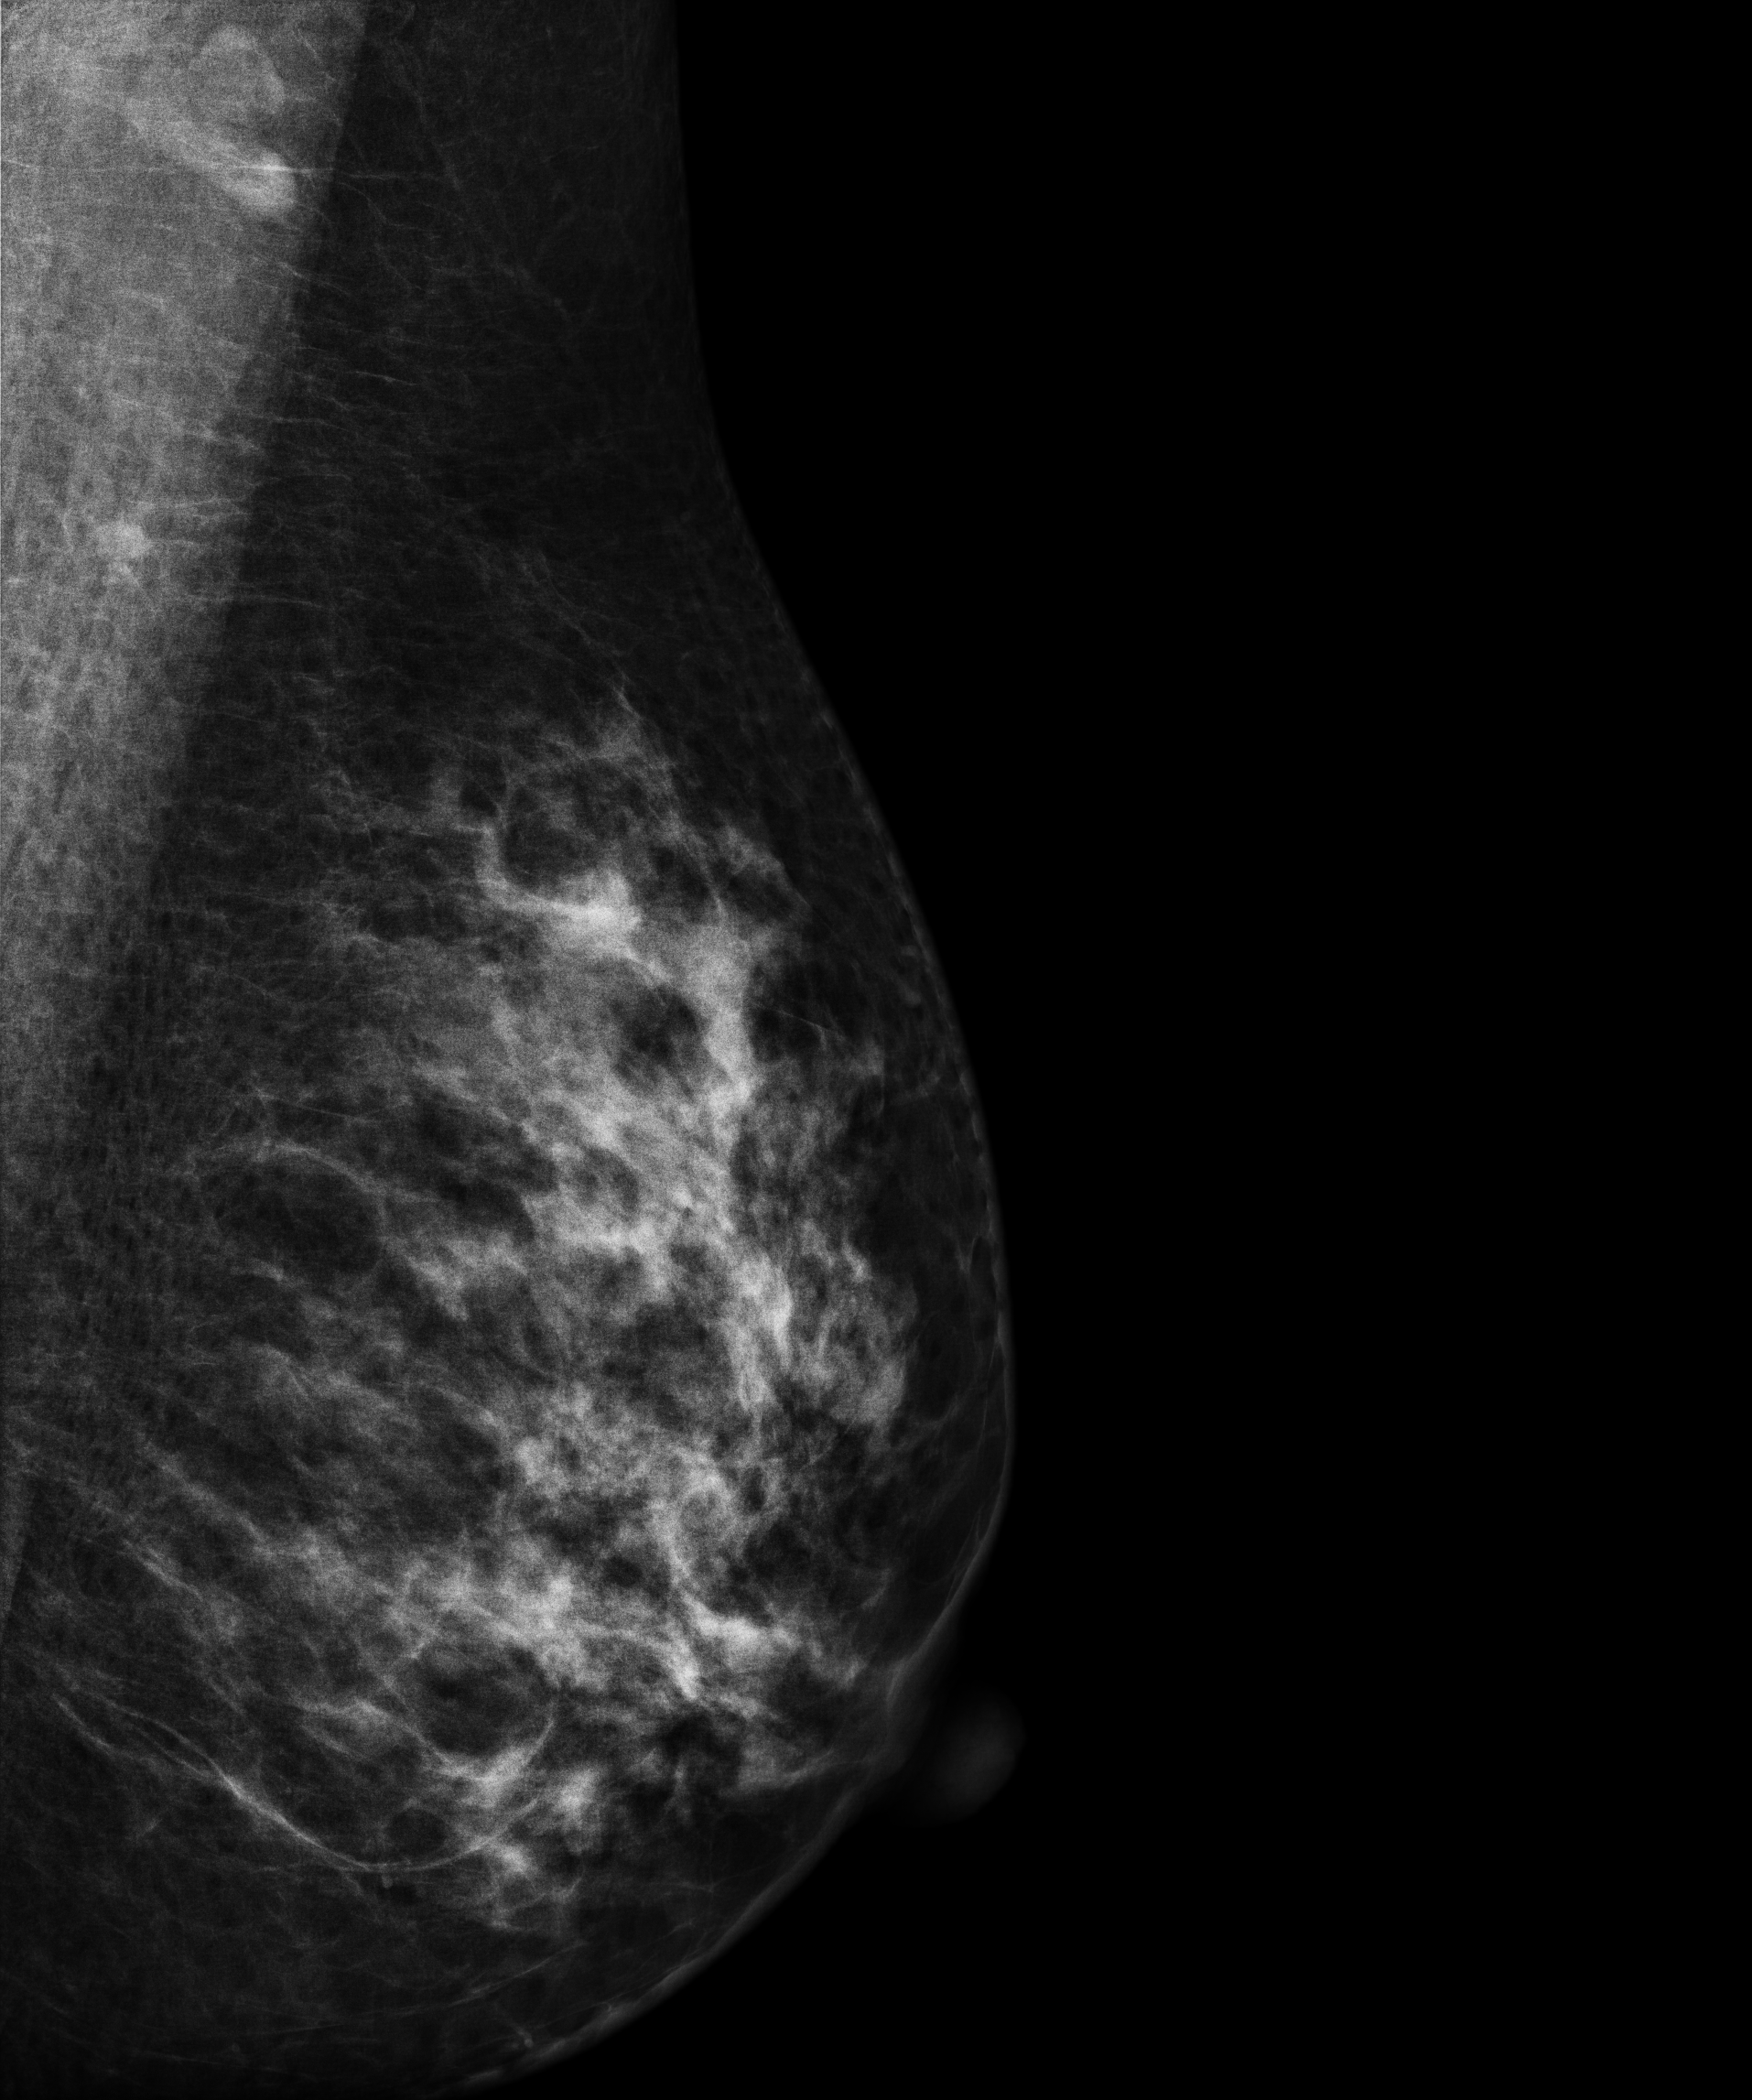
Mammogram — left medio-lateral oblique. Patient age 46.
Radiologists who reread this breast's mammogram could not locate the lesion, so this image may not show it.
This breast has a mass, biopsy-proven benign.